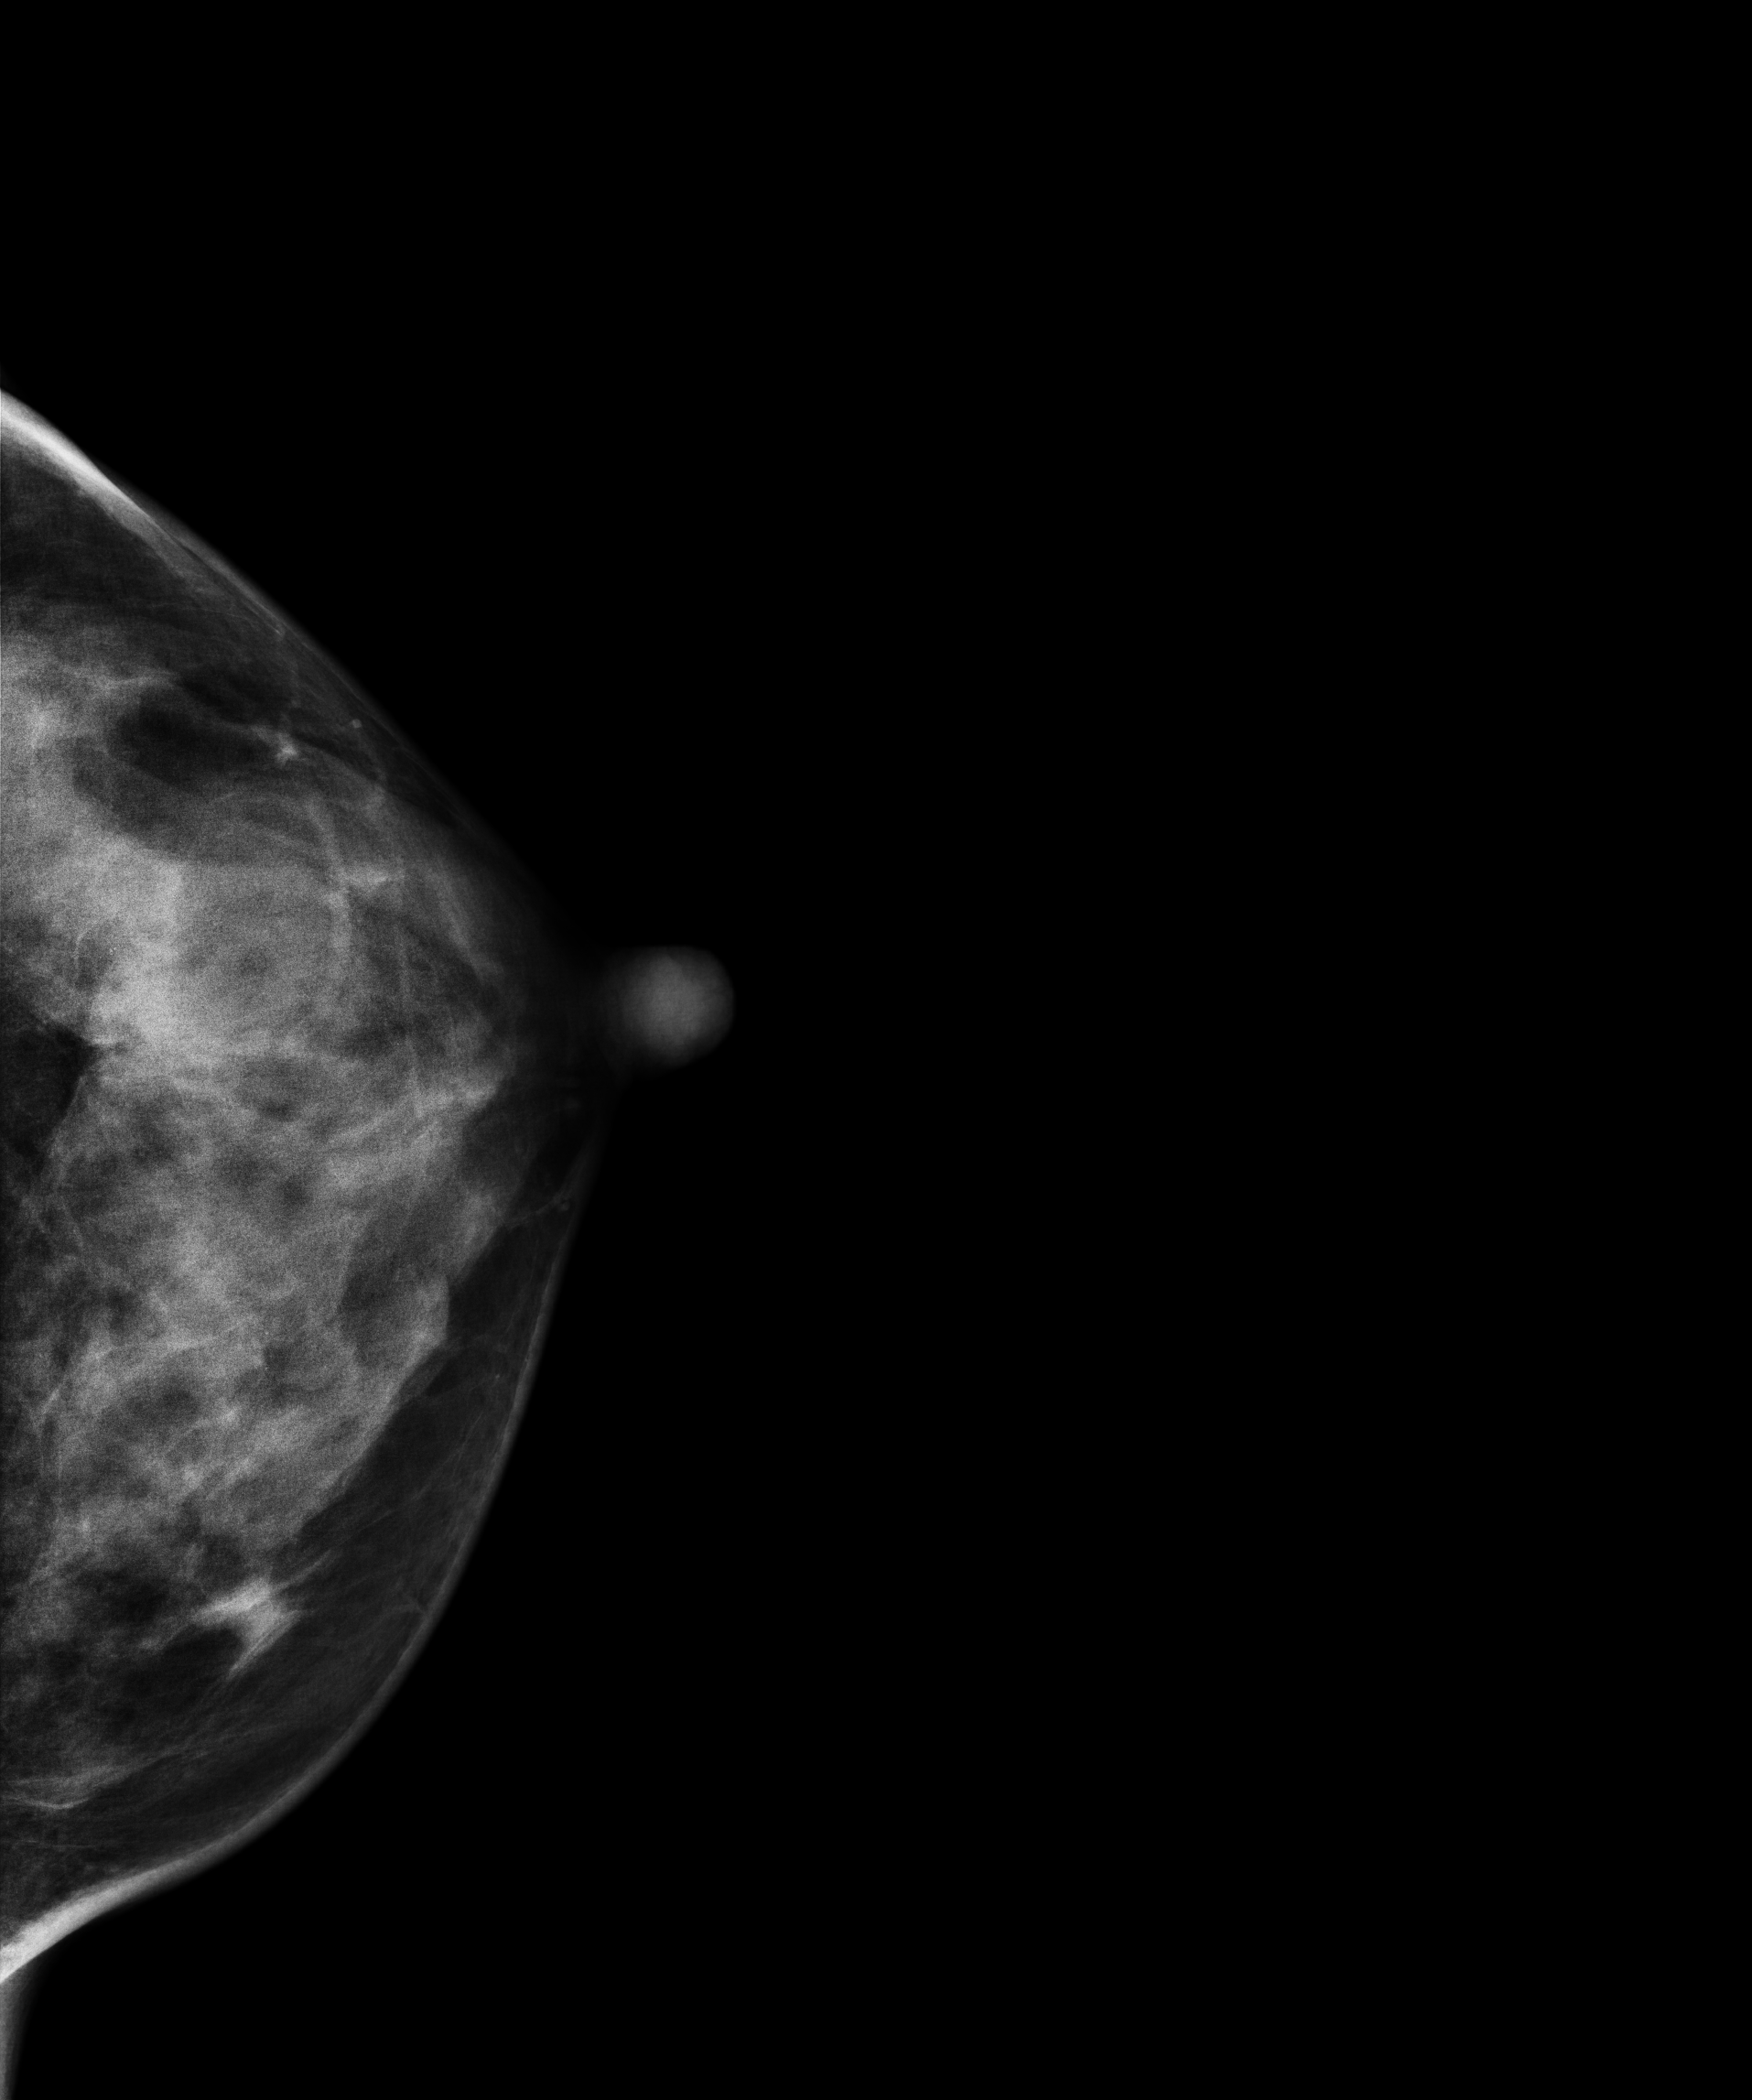
CC mammogram of the left breast. 41 y/o patient.
This breast has a mass, histologically confirmed benign.